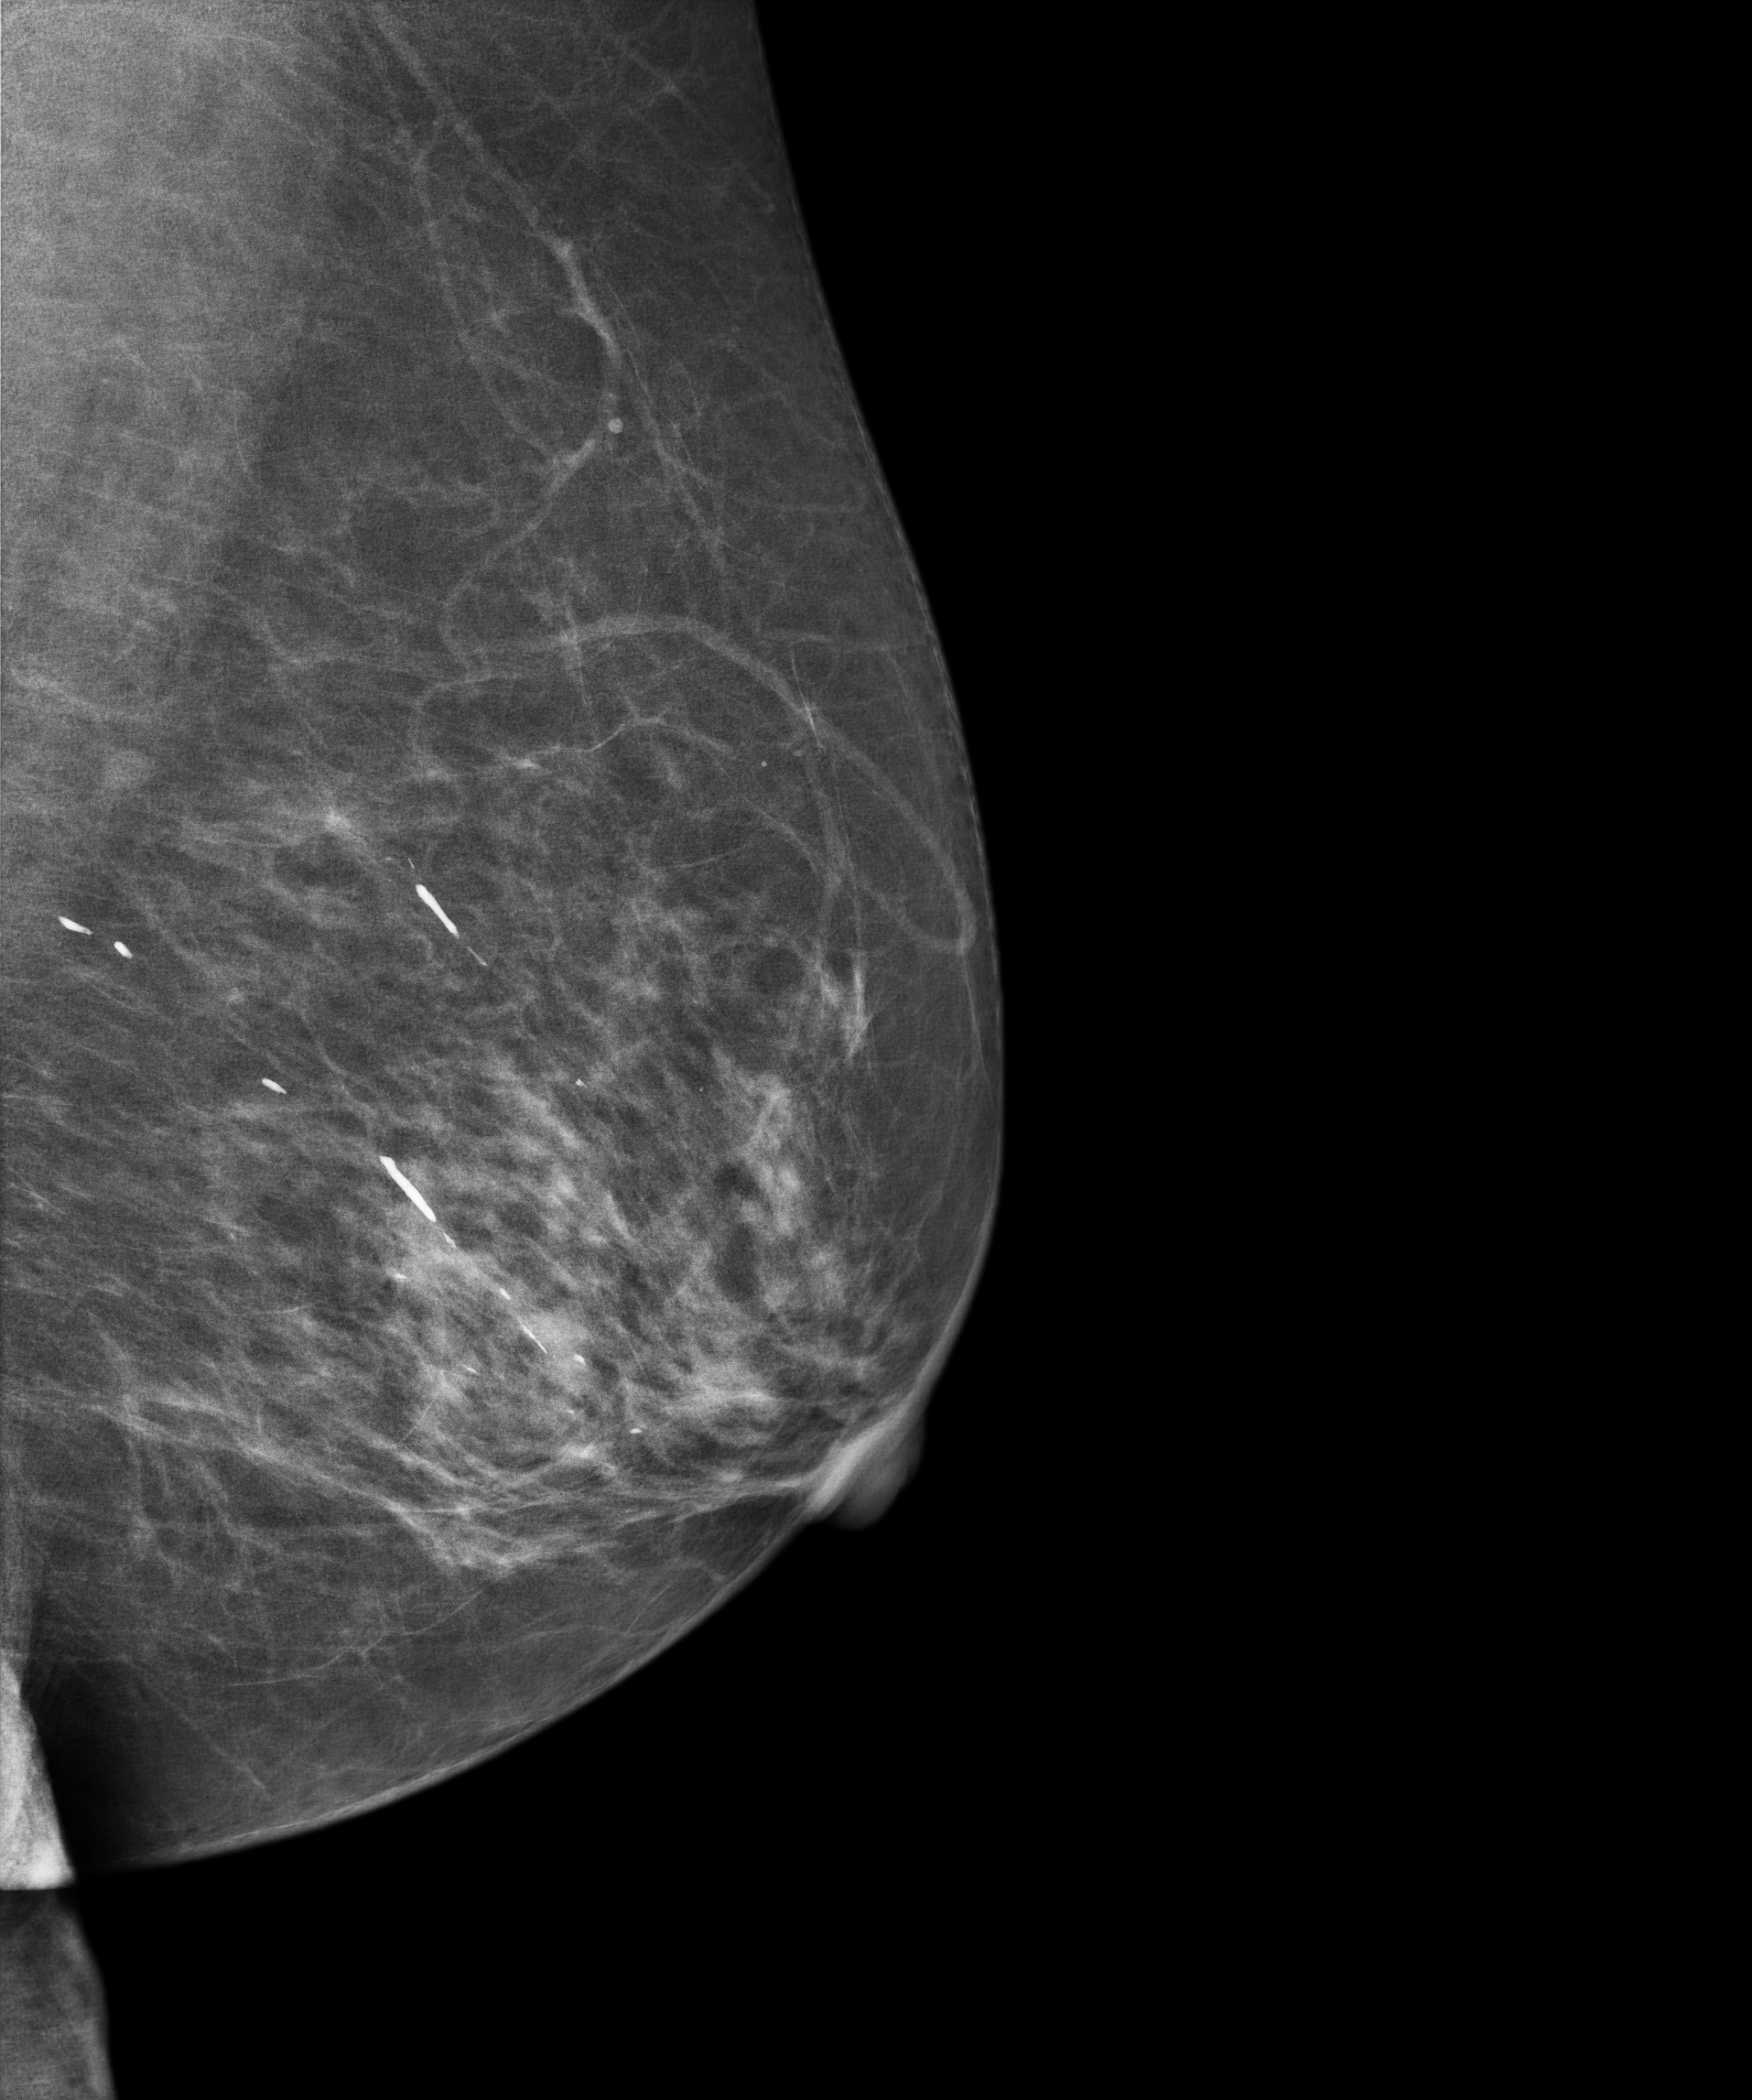
MLO mammogram of the left breast. 66 y/o patient.
Contralateral breast — no documented abnormality on this side.